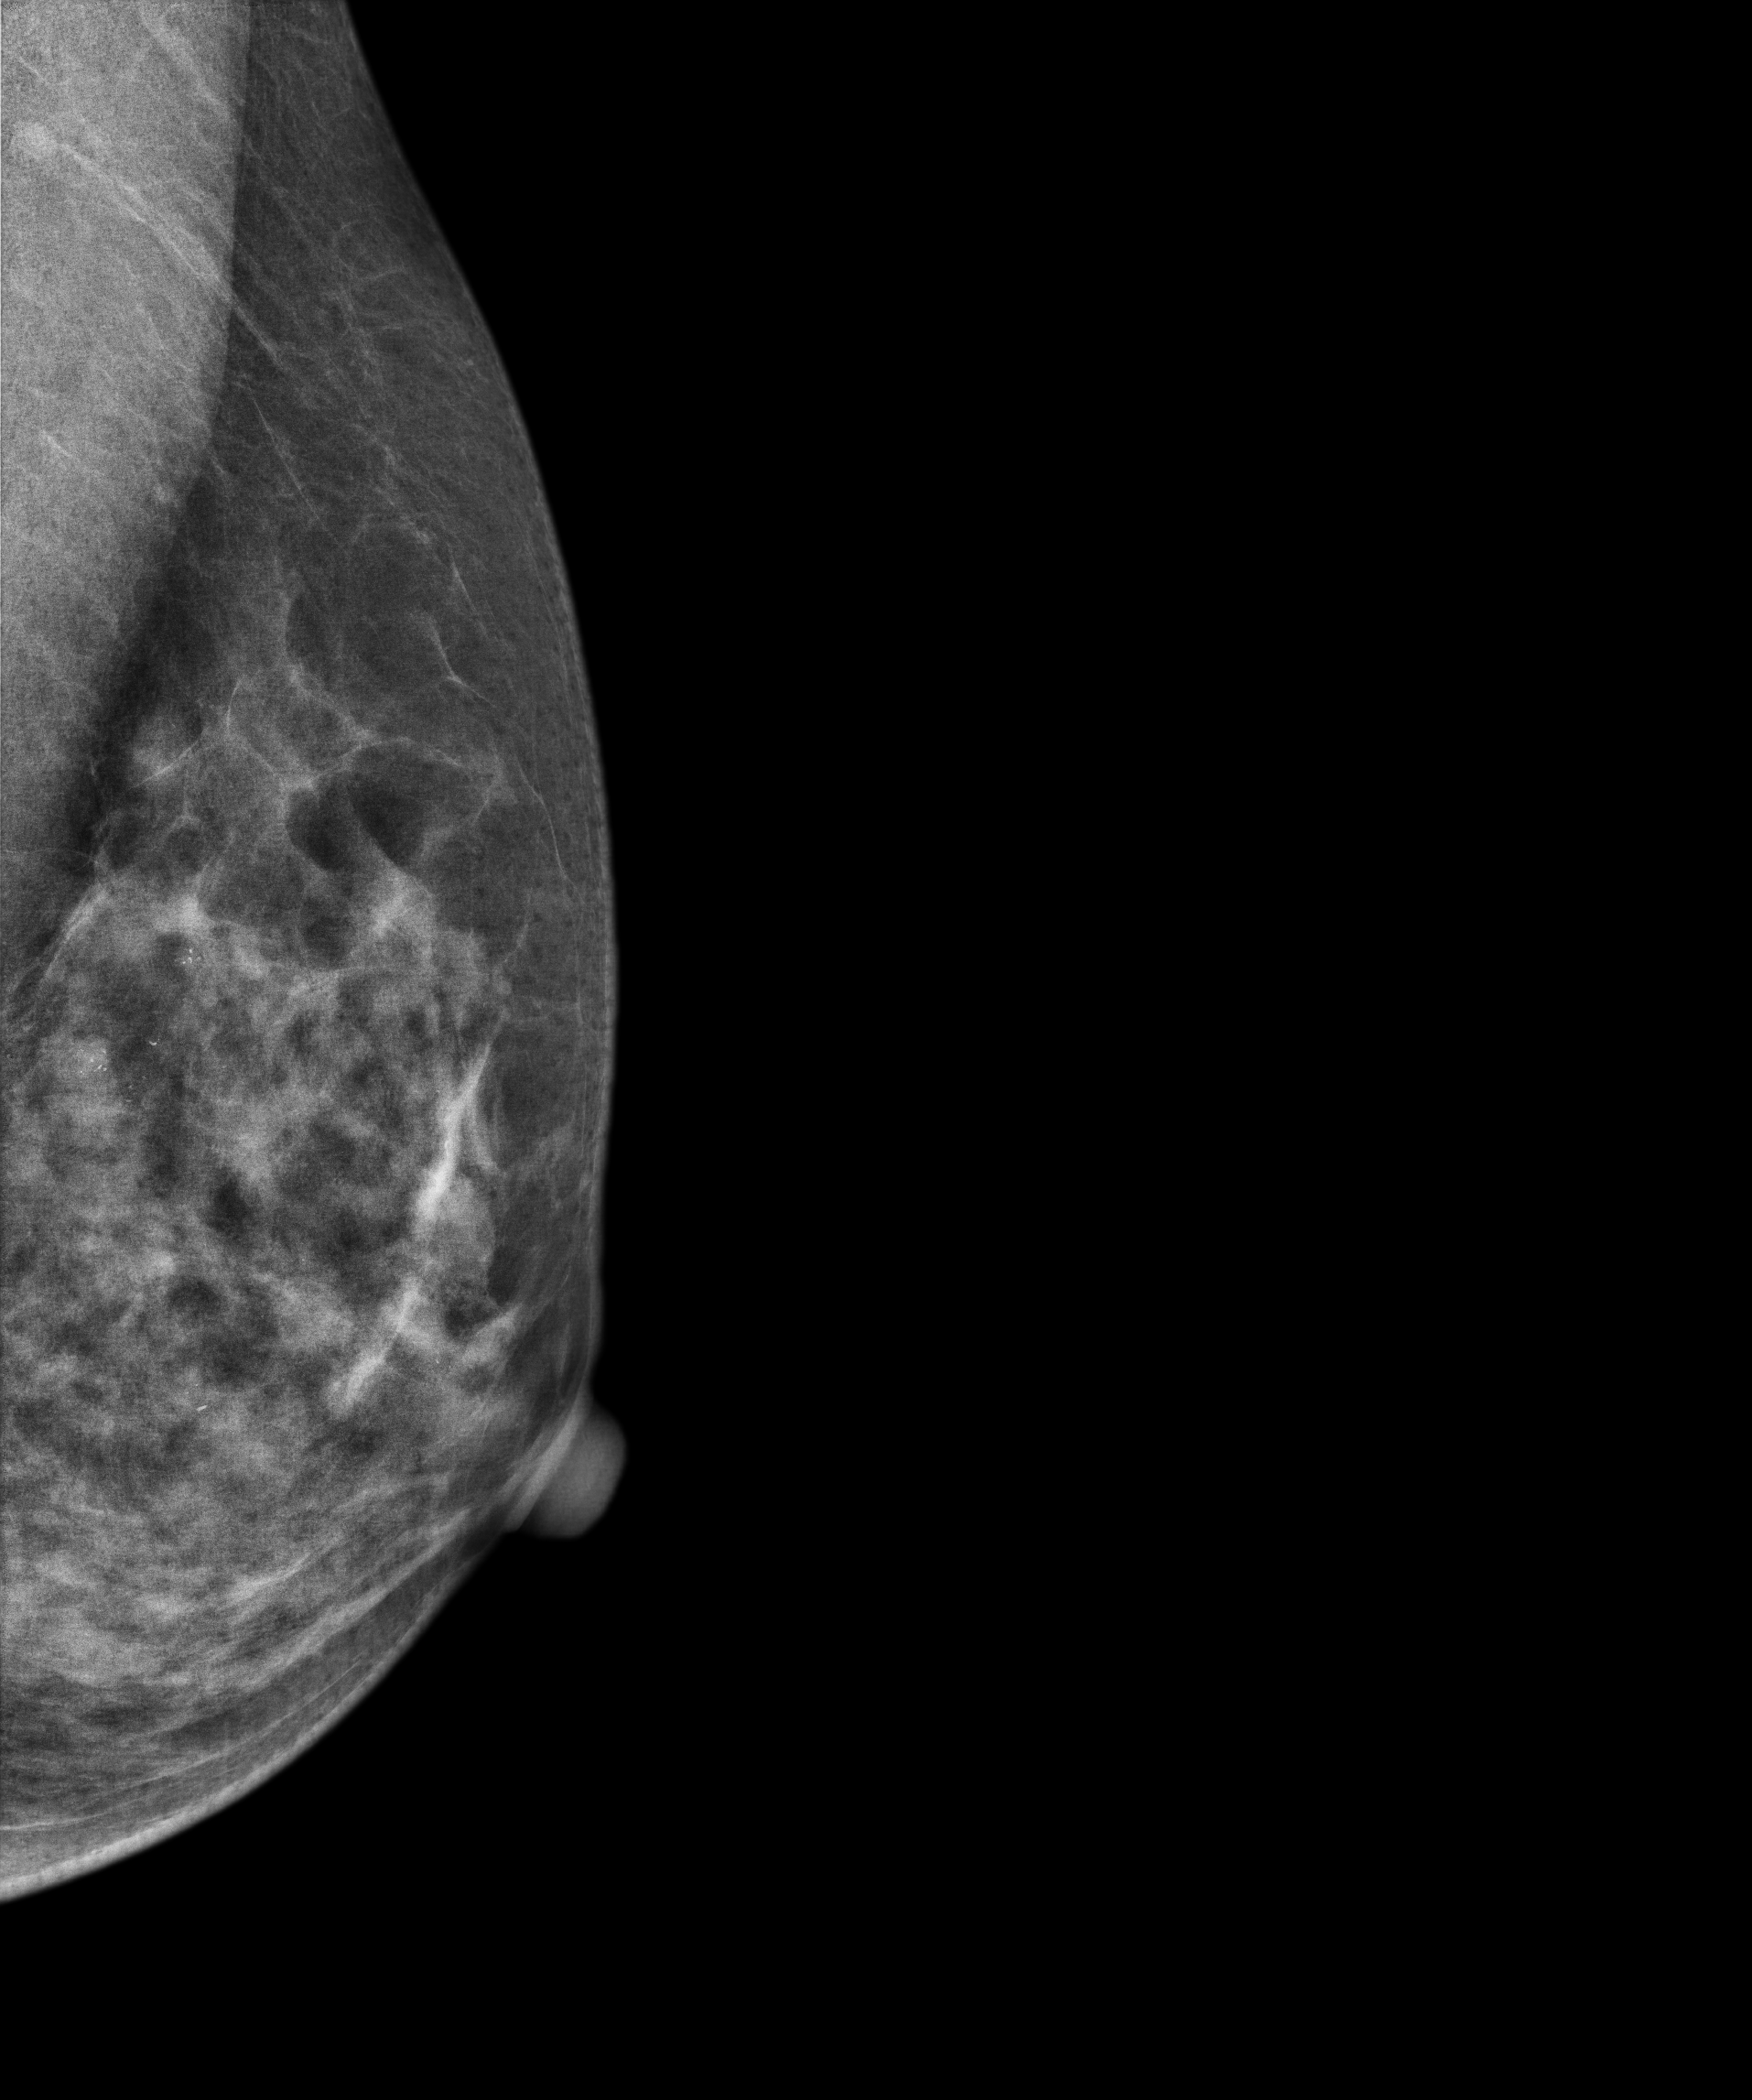
Digital mammography. Left breast, medio-lateral oblique projection. 43 y/o patient.
This breast has calcifications, histologically confirmed malignant. Molecular subtype: luminal B.